Digital mammography. Left breast, medio-lateral oblique projection. 41-year-old patient.
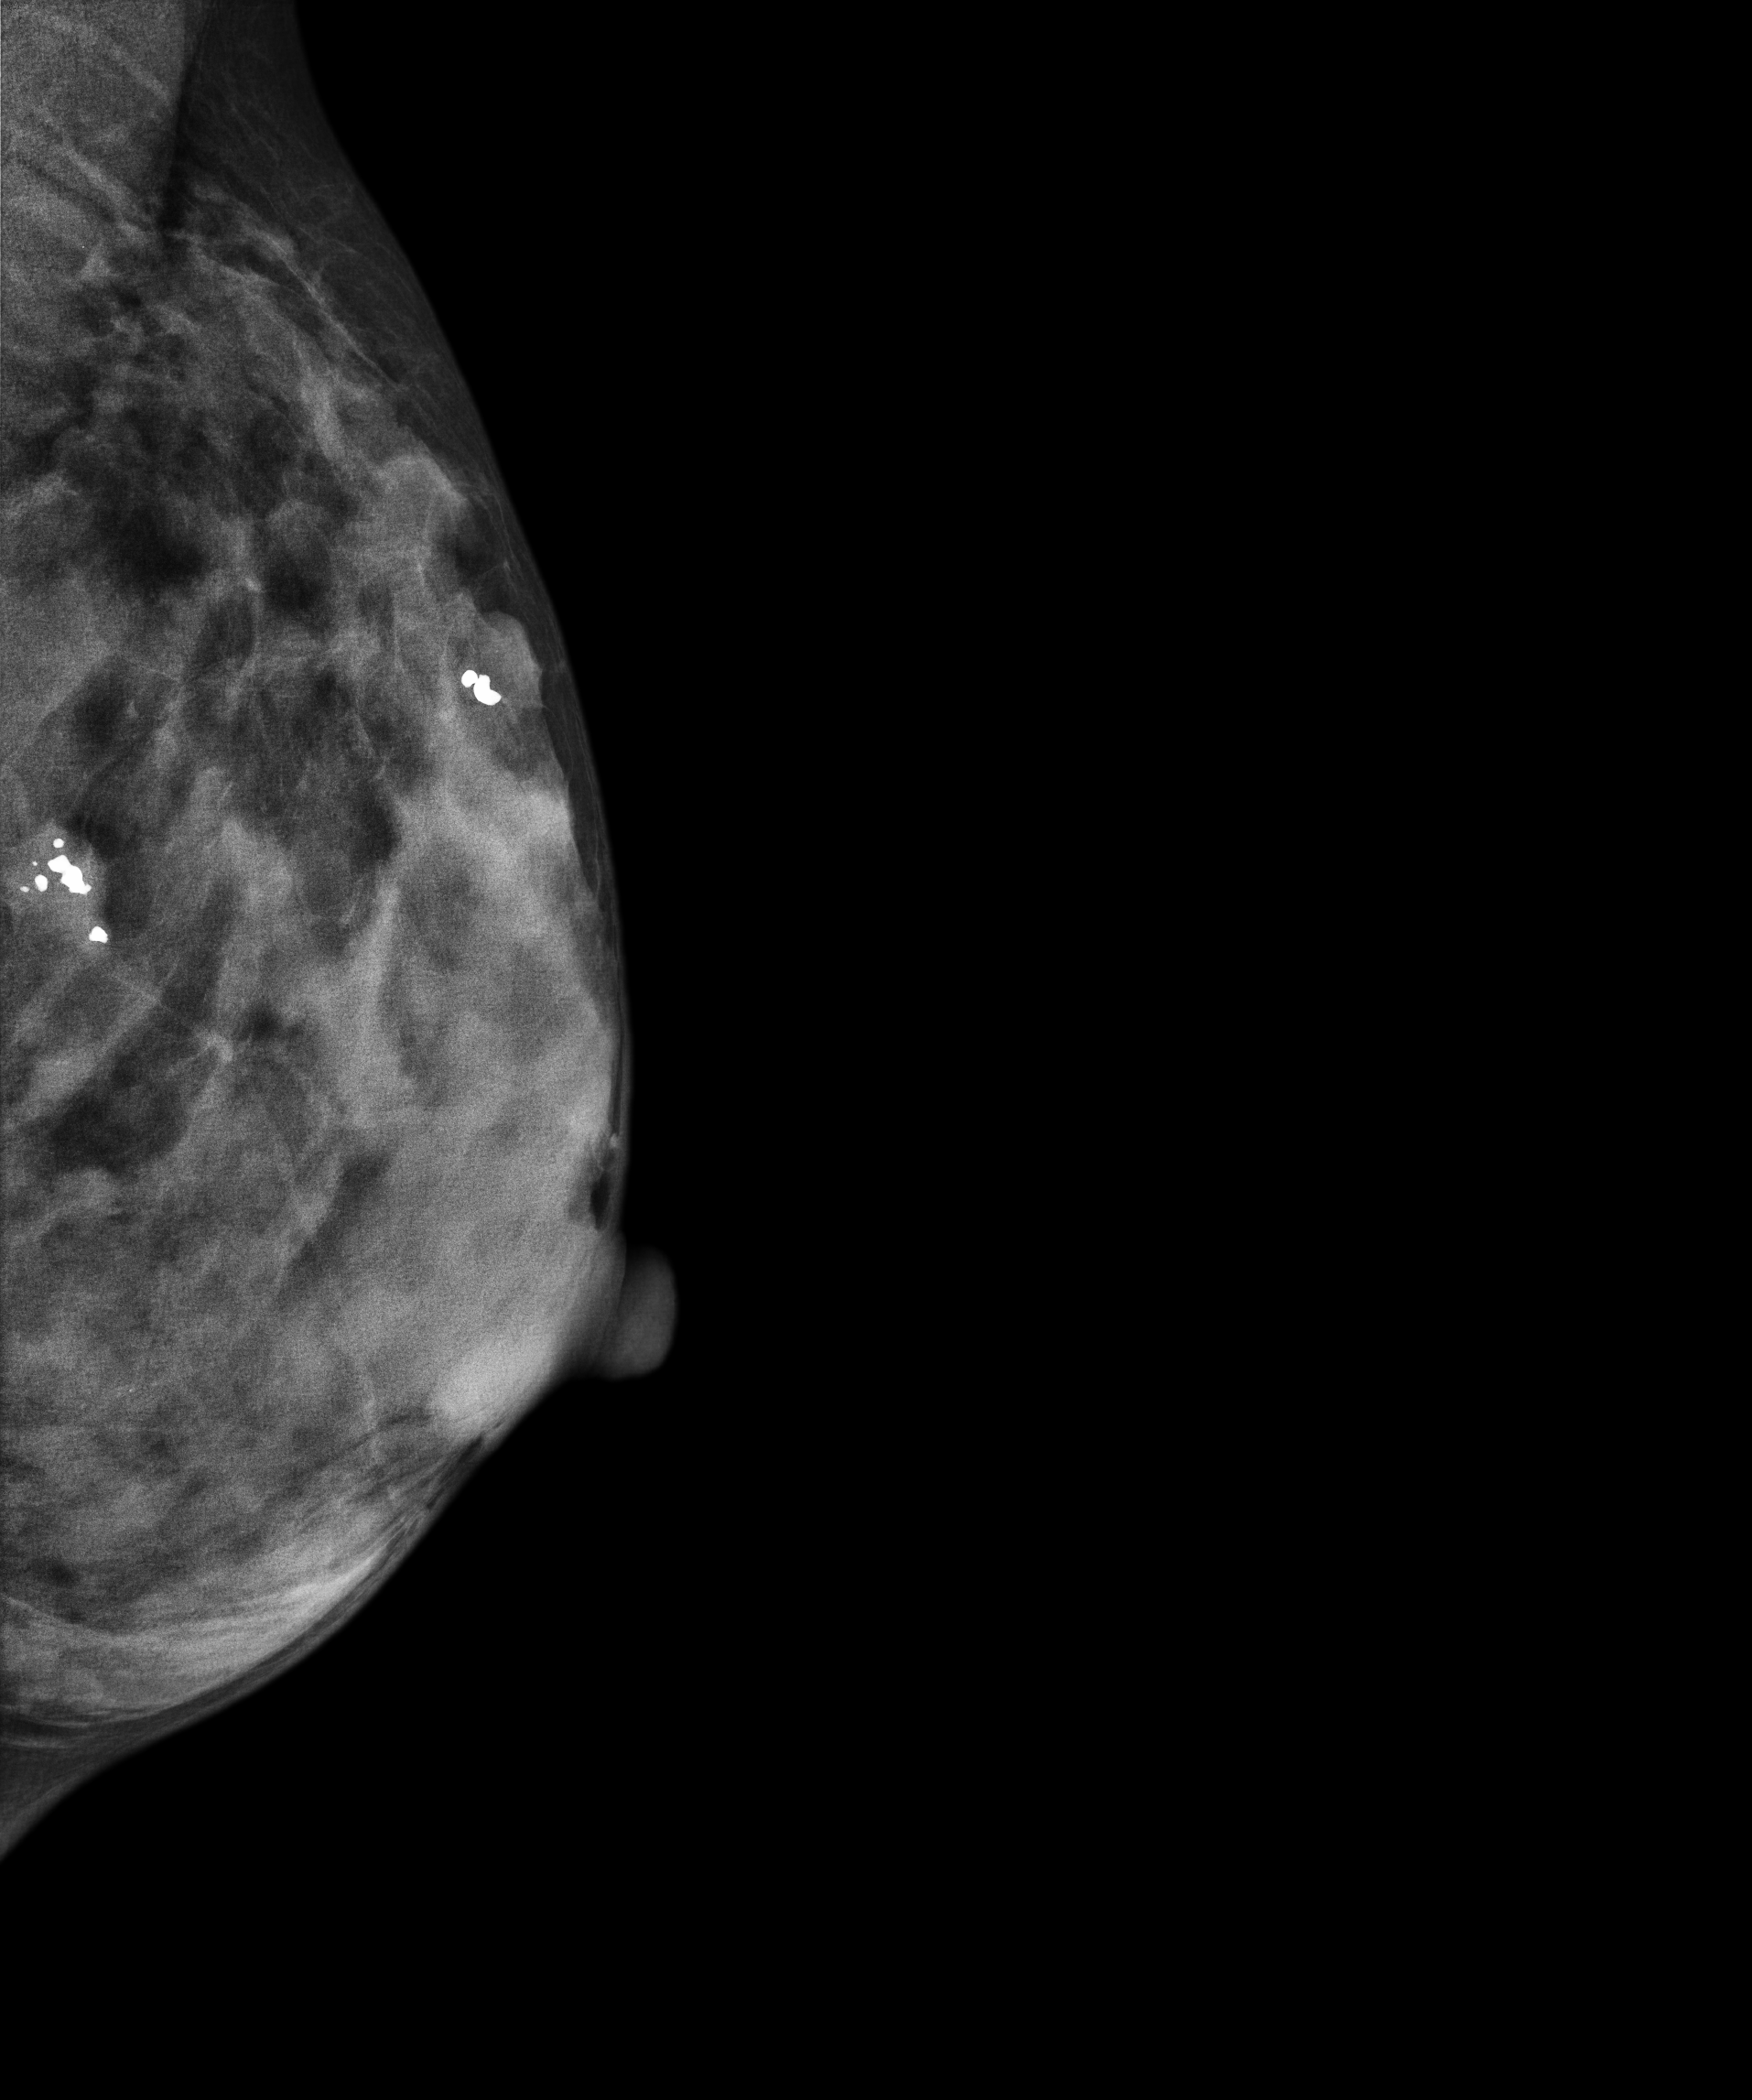
Contralateral breast — no documented abnormality on this side.